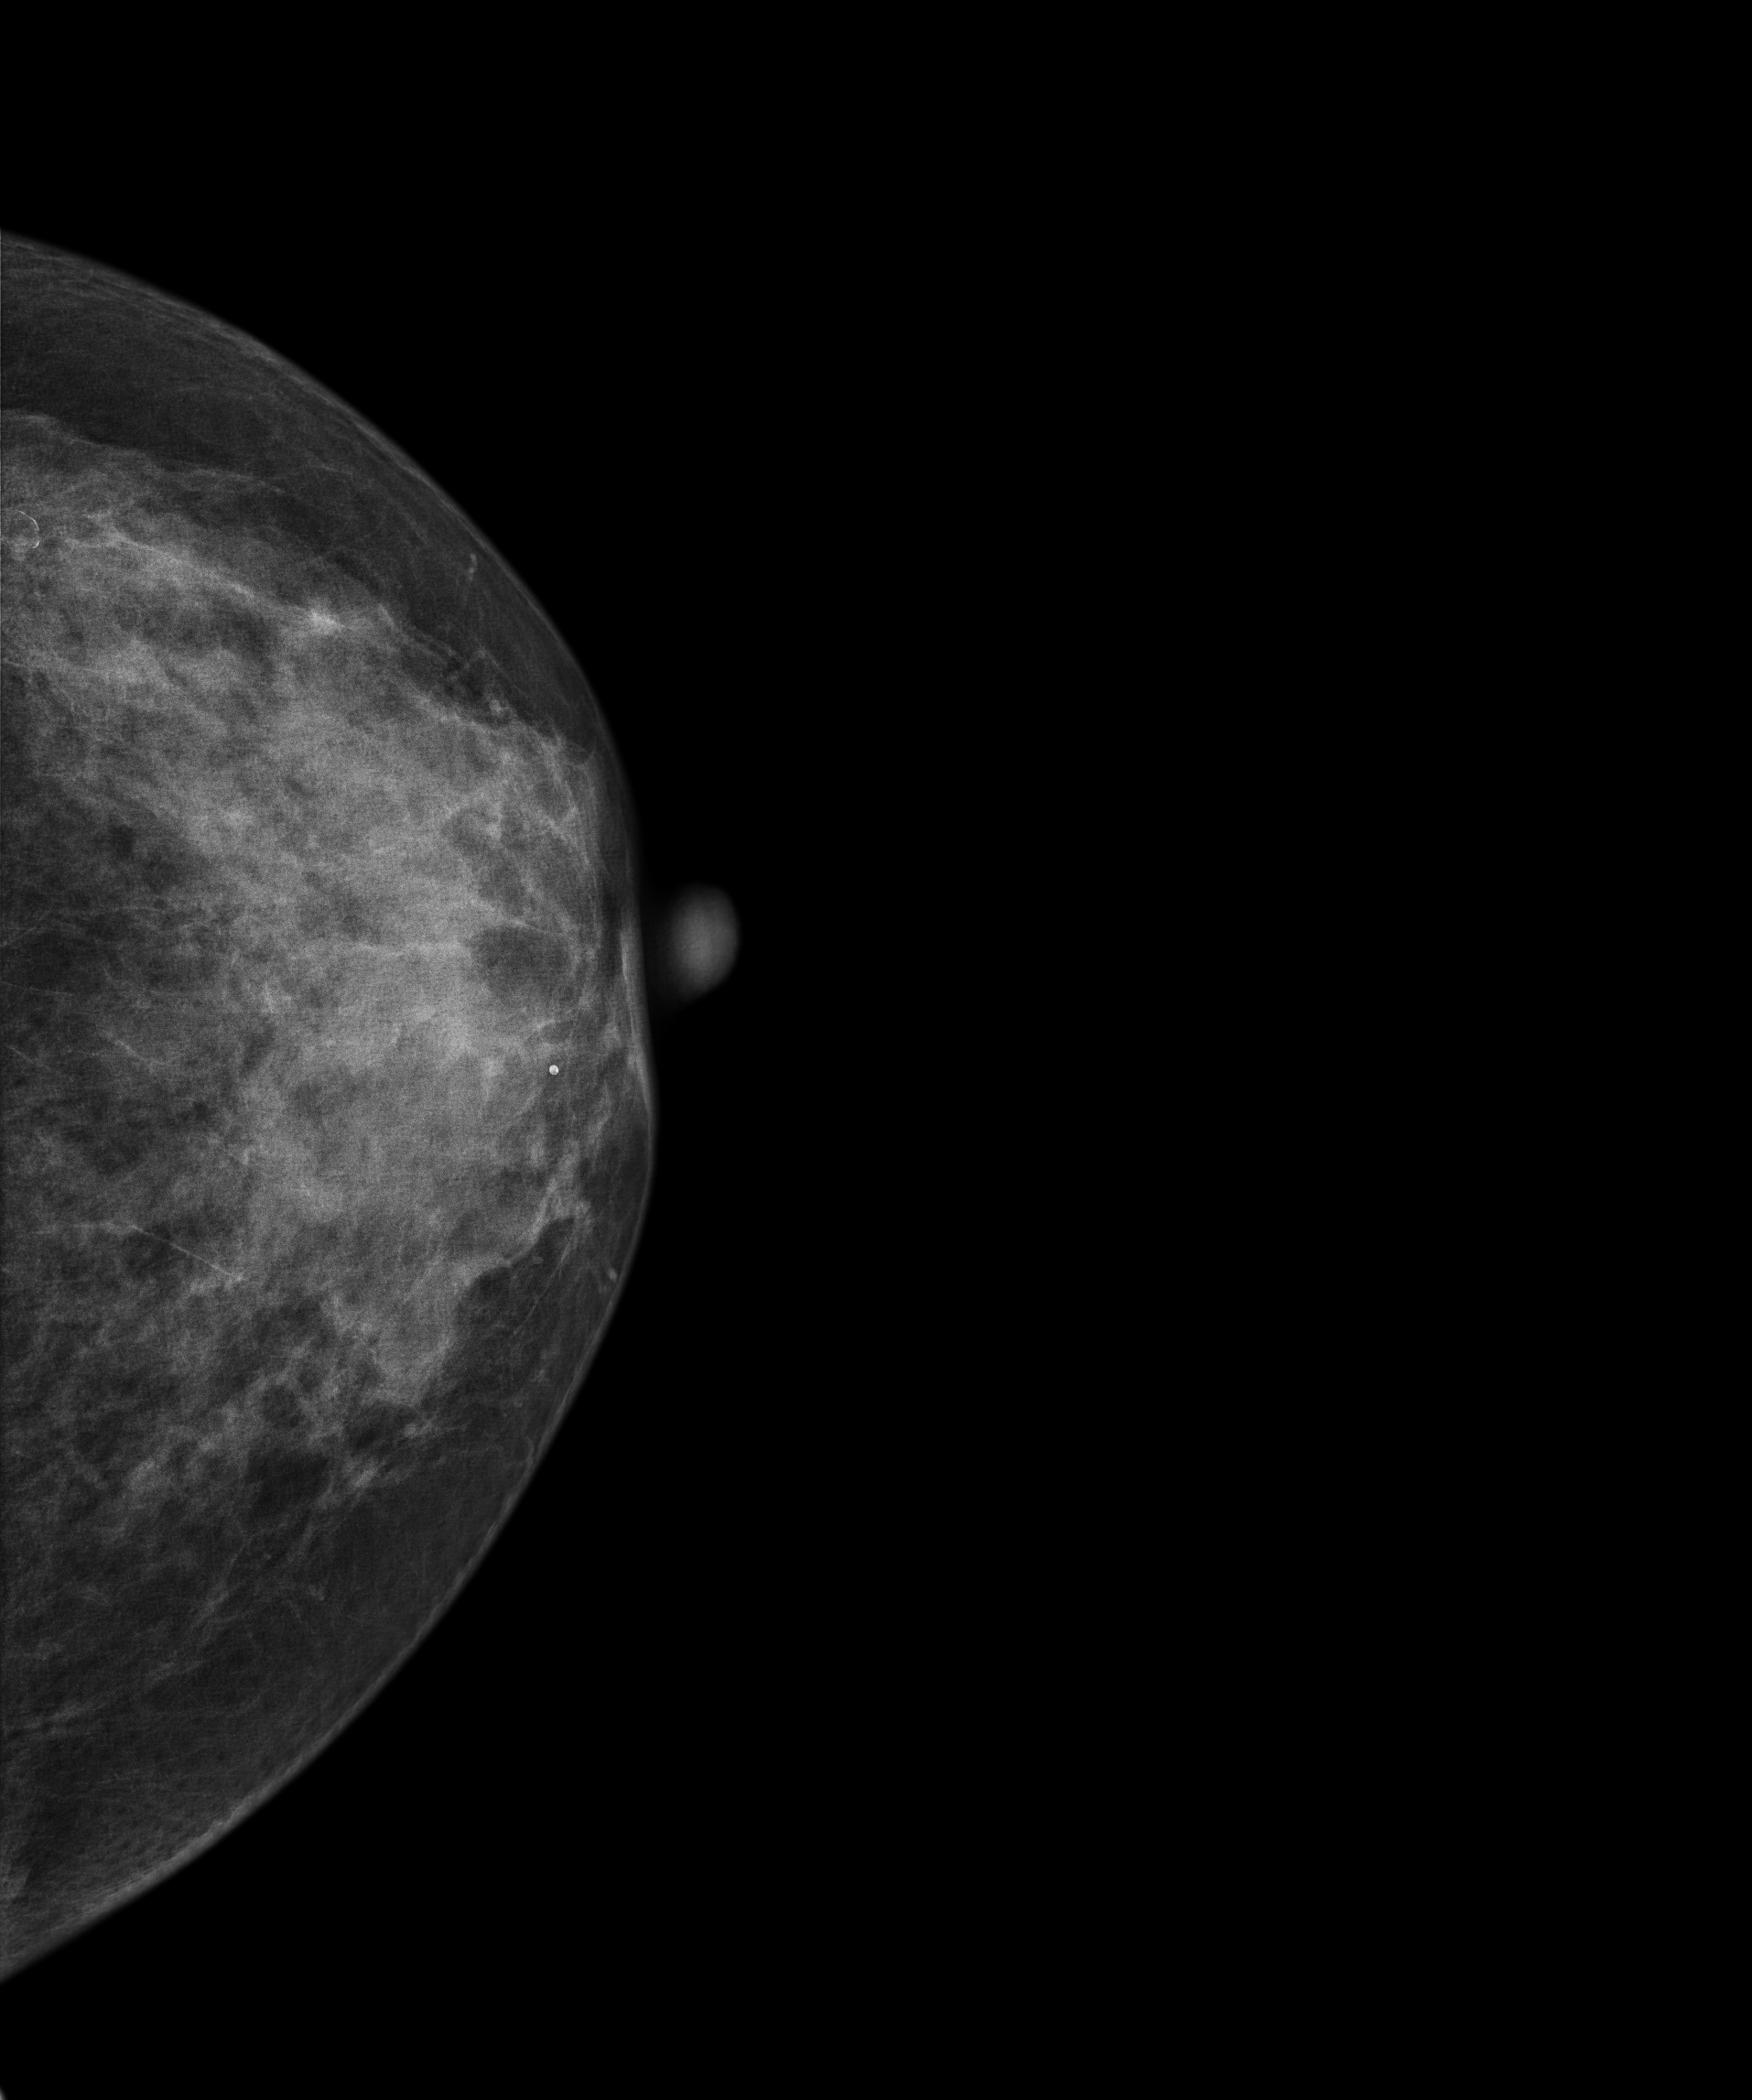
Mammogram — left CC. 63-year-old patient.
Contralateral breast — no documented abnormality on this side.